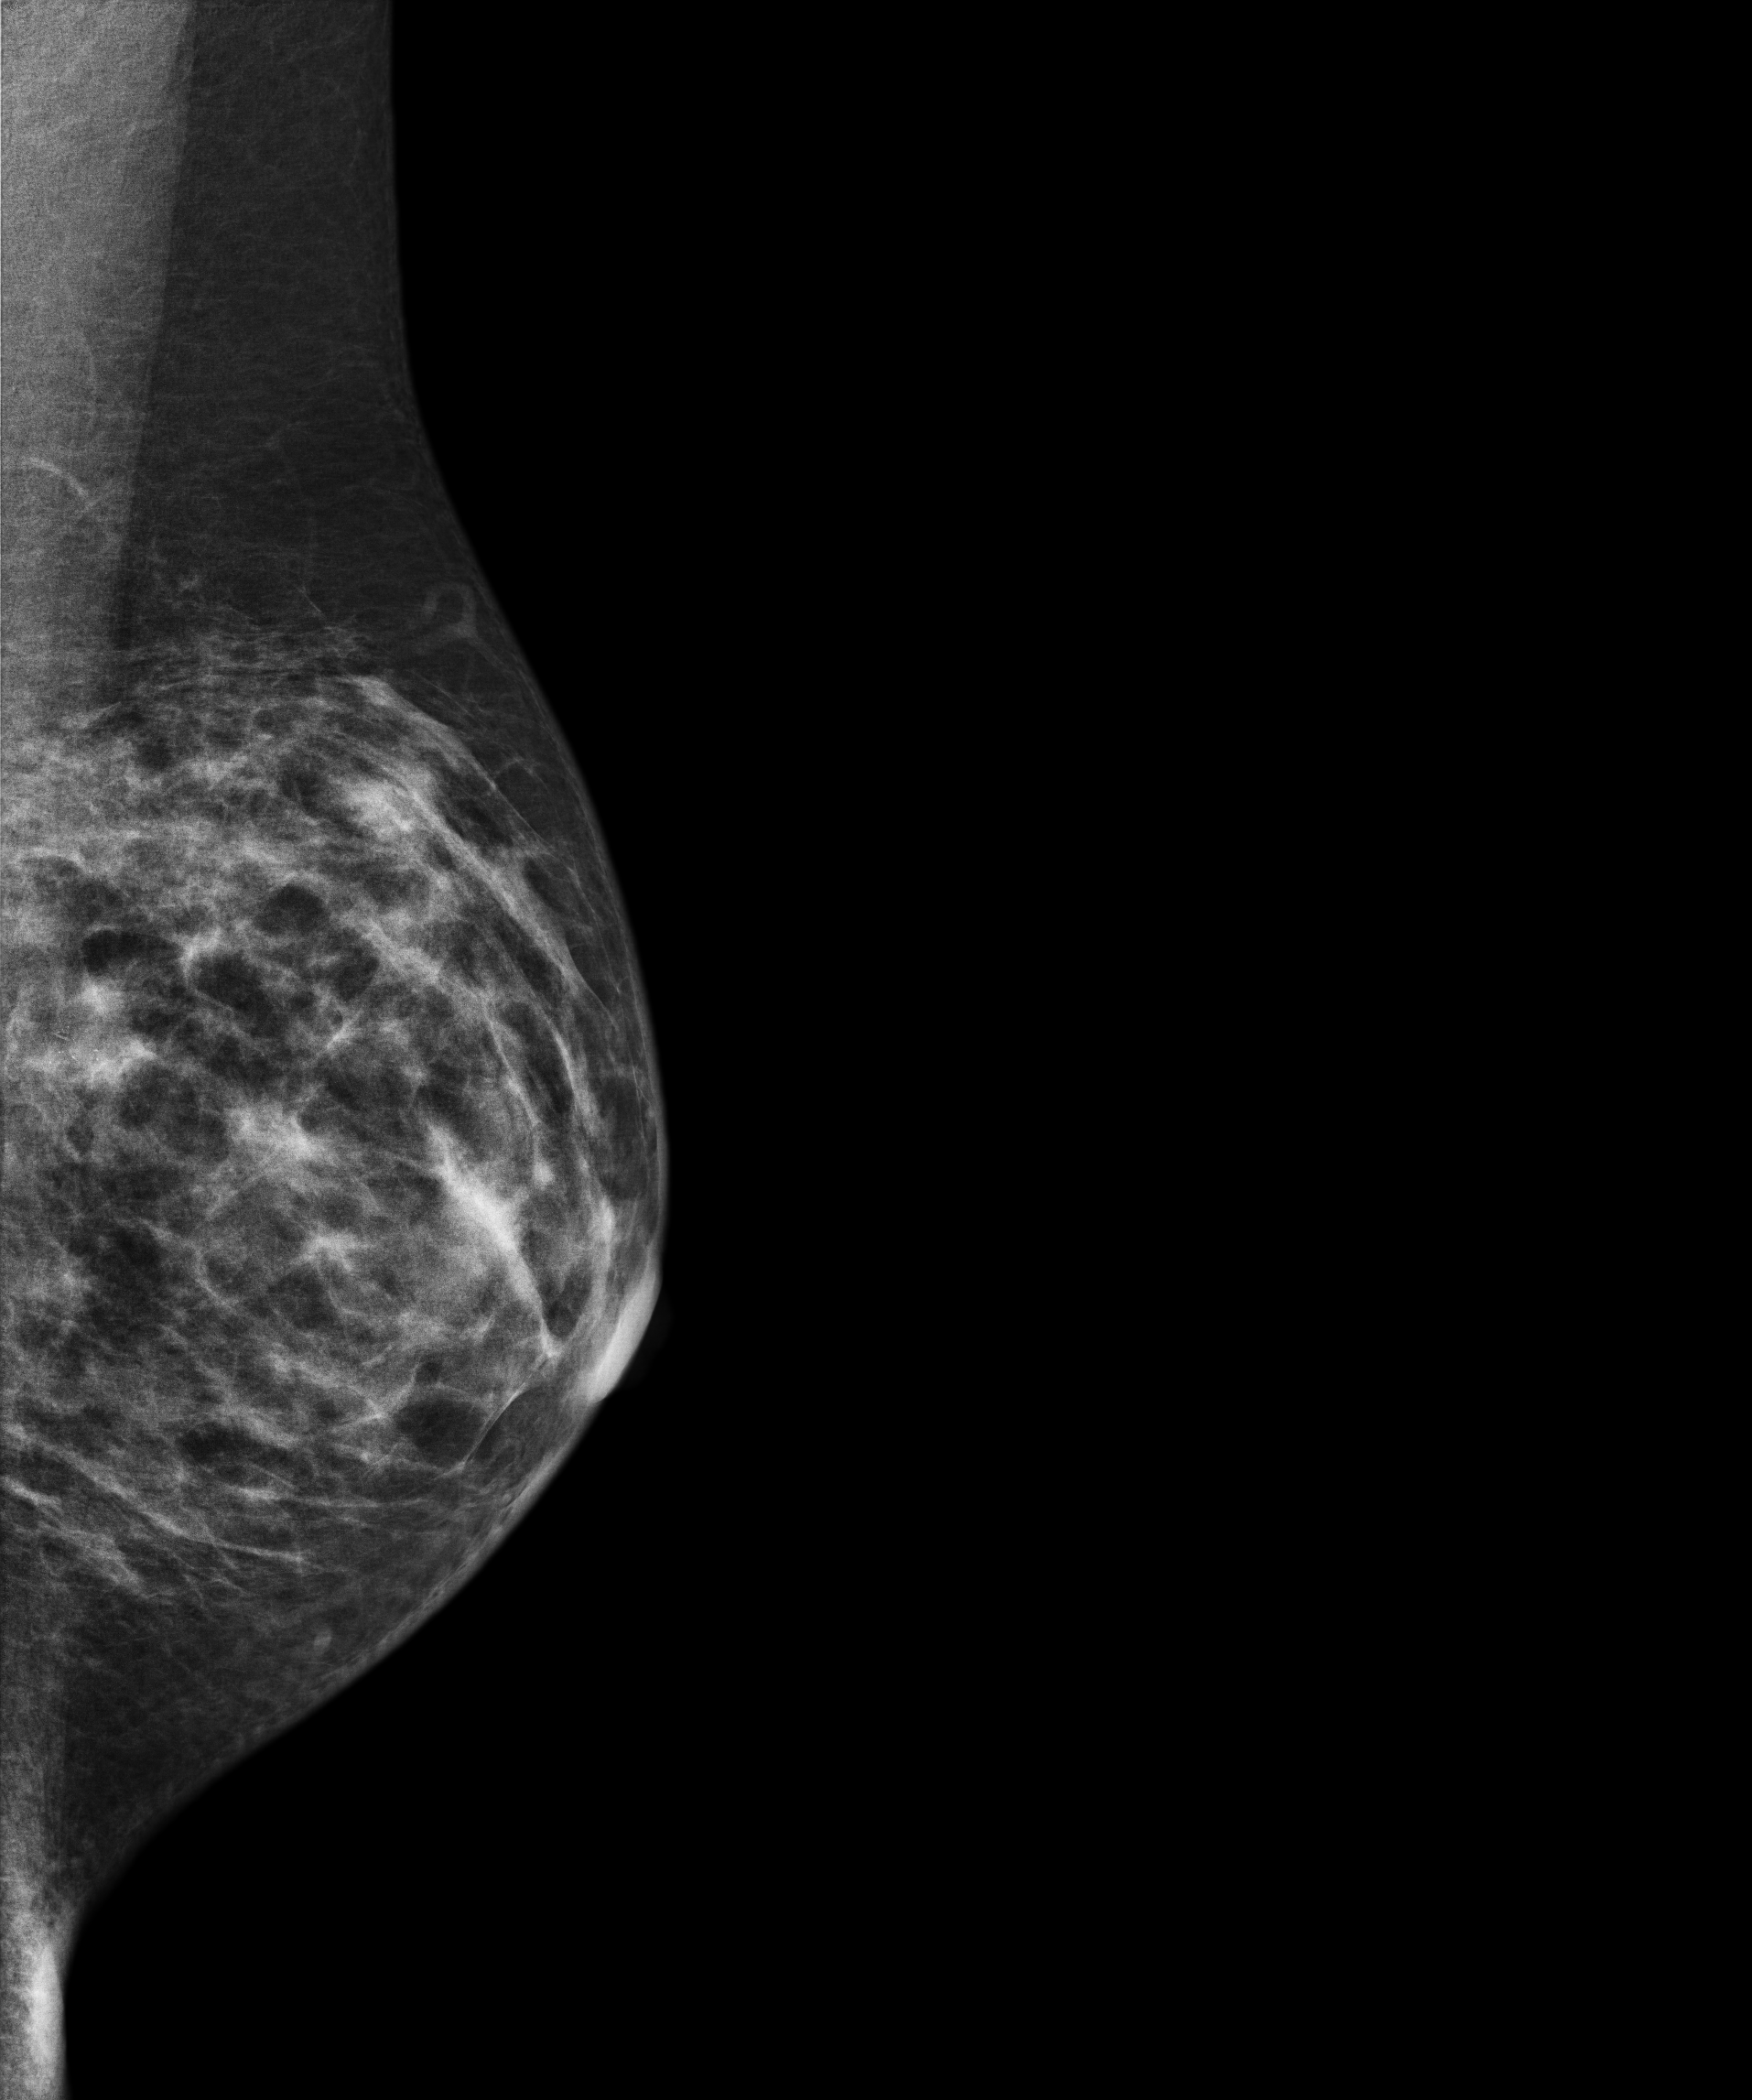
Mammogram, left breast, MLO view. 29 y/o patient.
This breast has a mass, biopsy-proven malignant. Molecular subtype: luminal B.